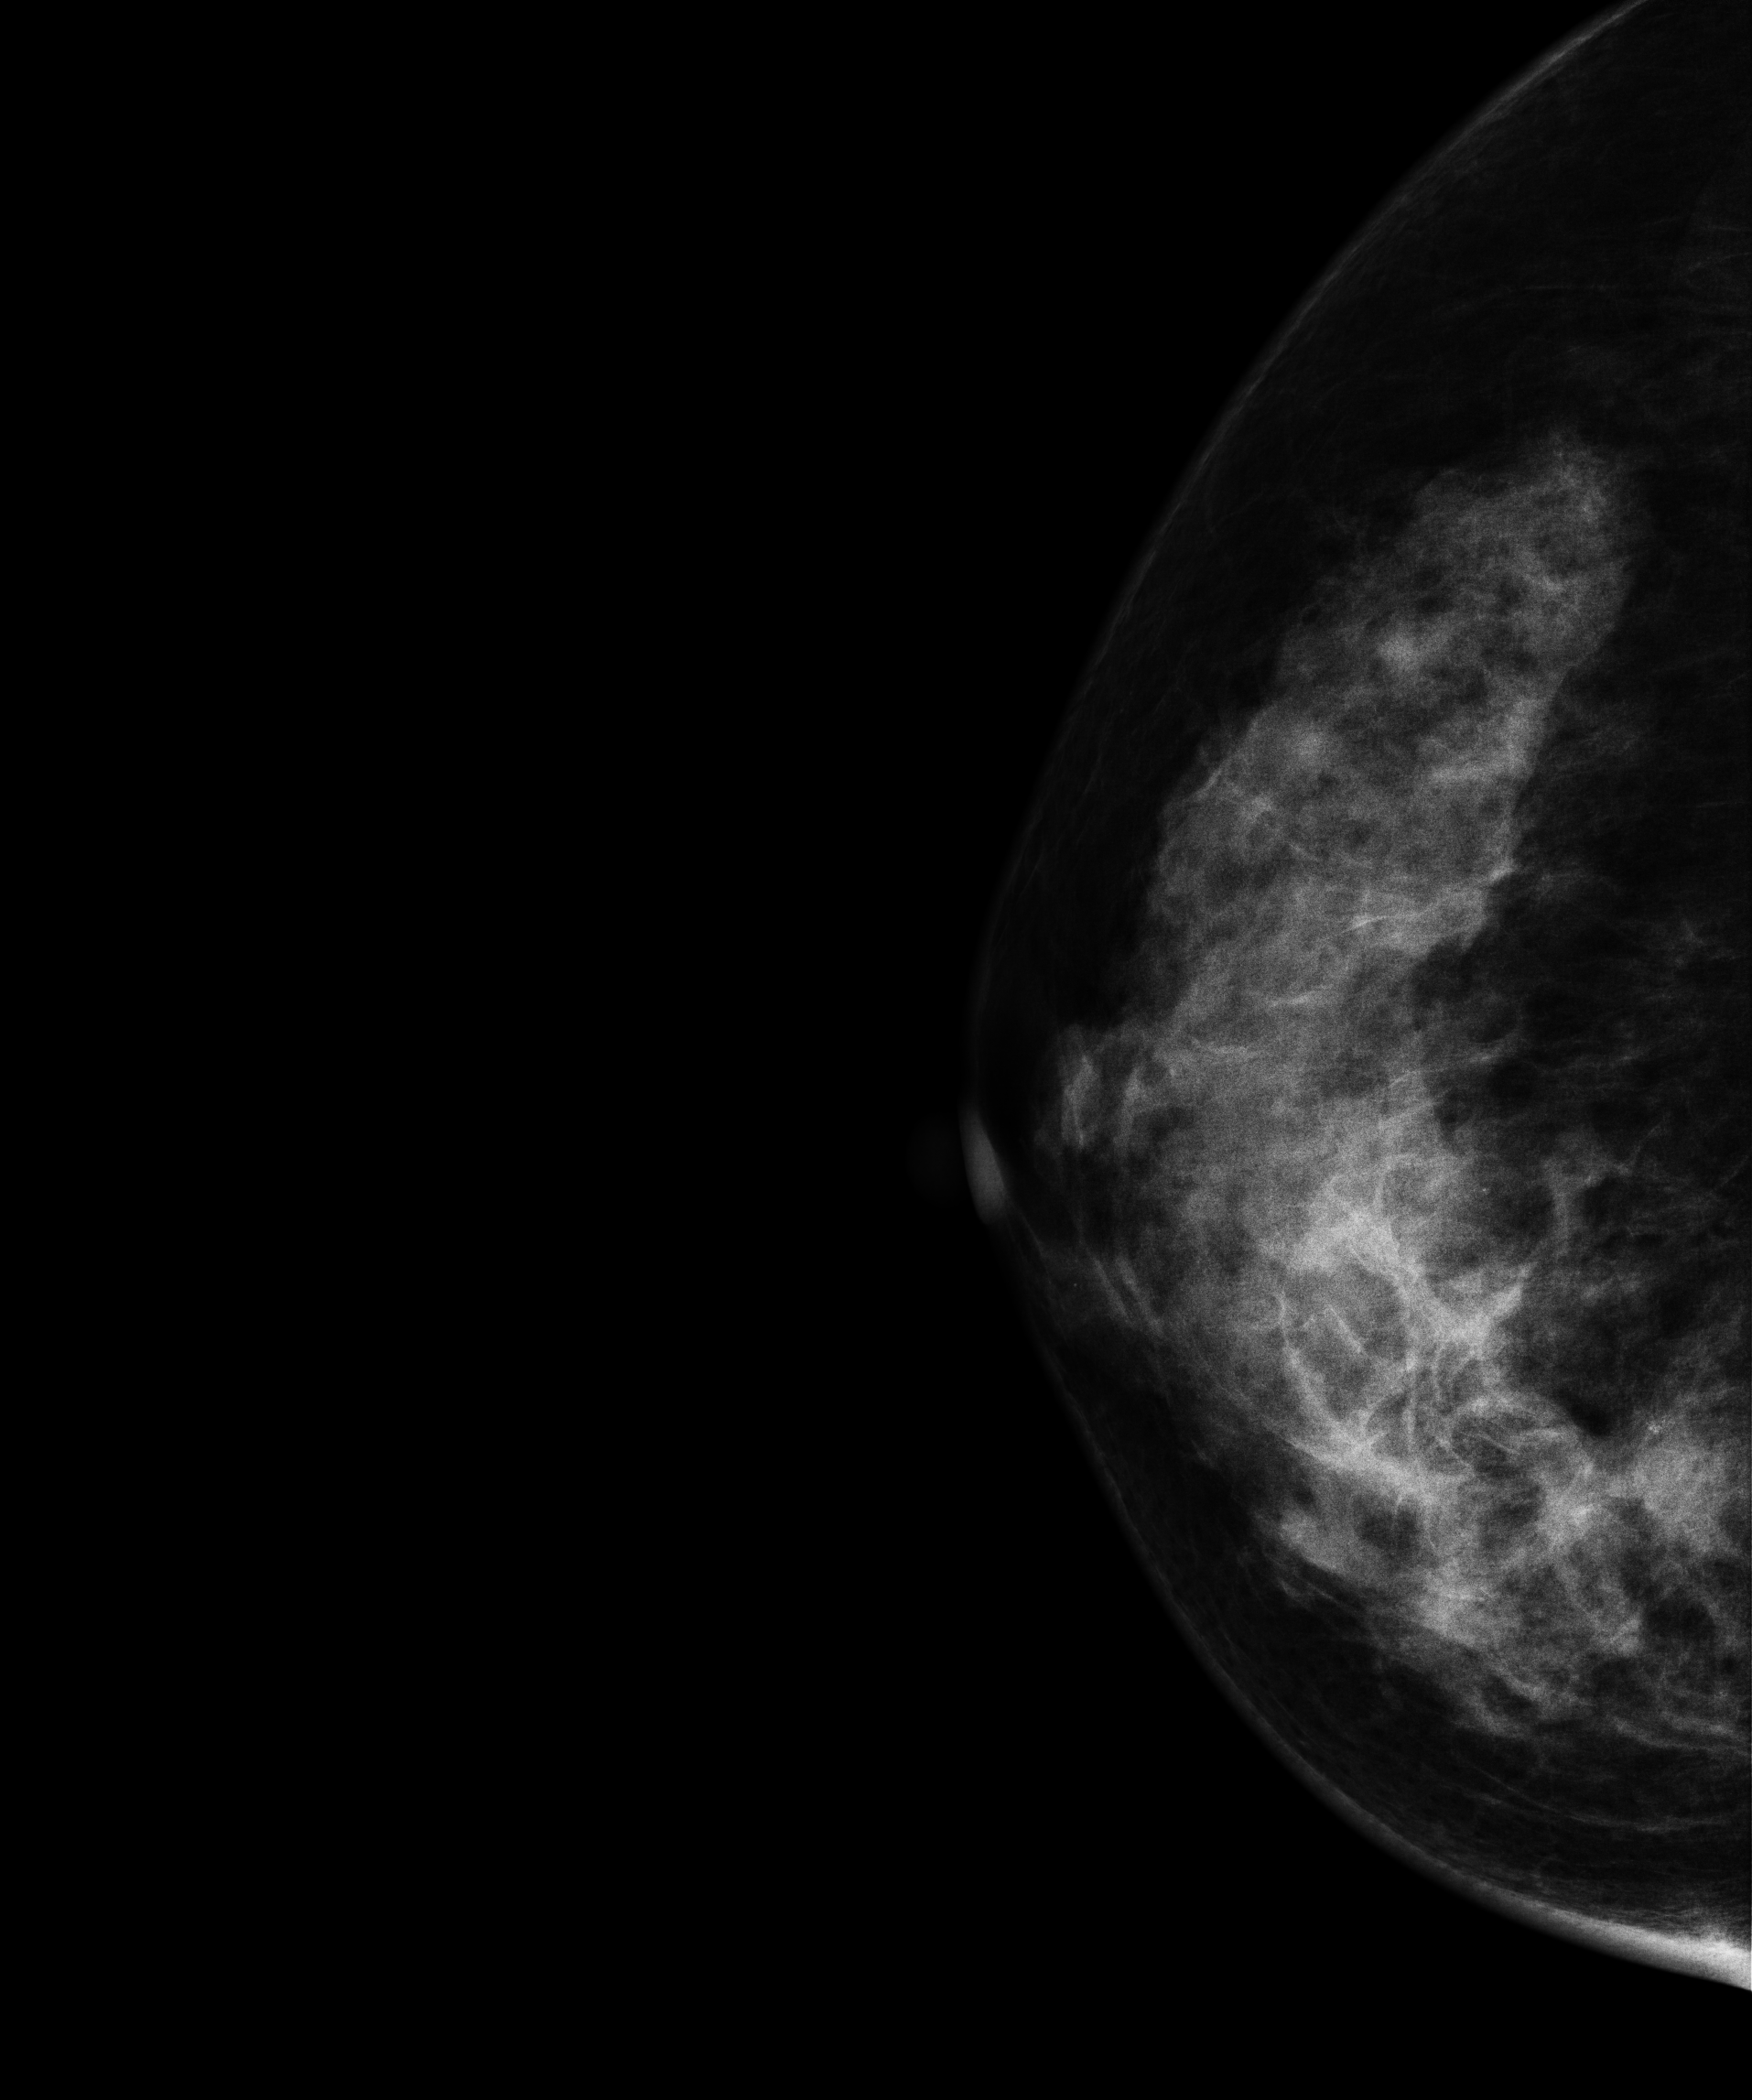
CC mammogram of the right breast. Patient age 52.
This breast has a mass, histologically confirmed malignant.